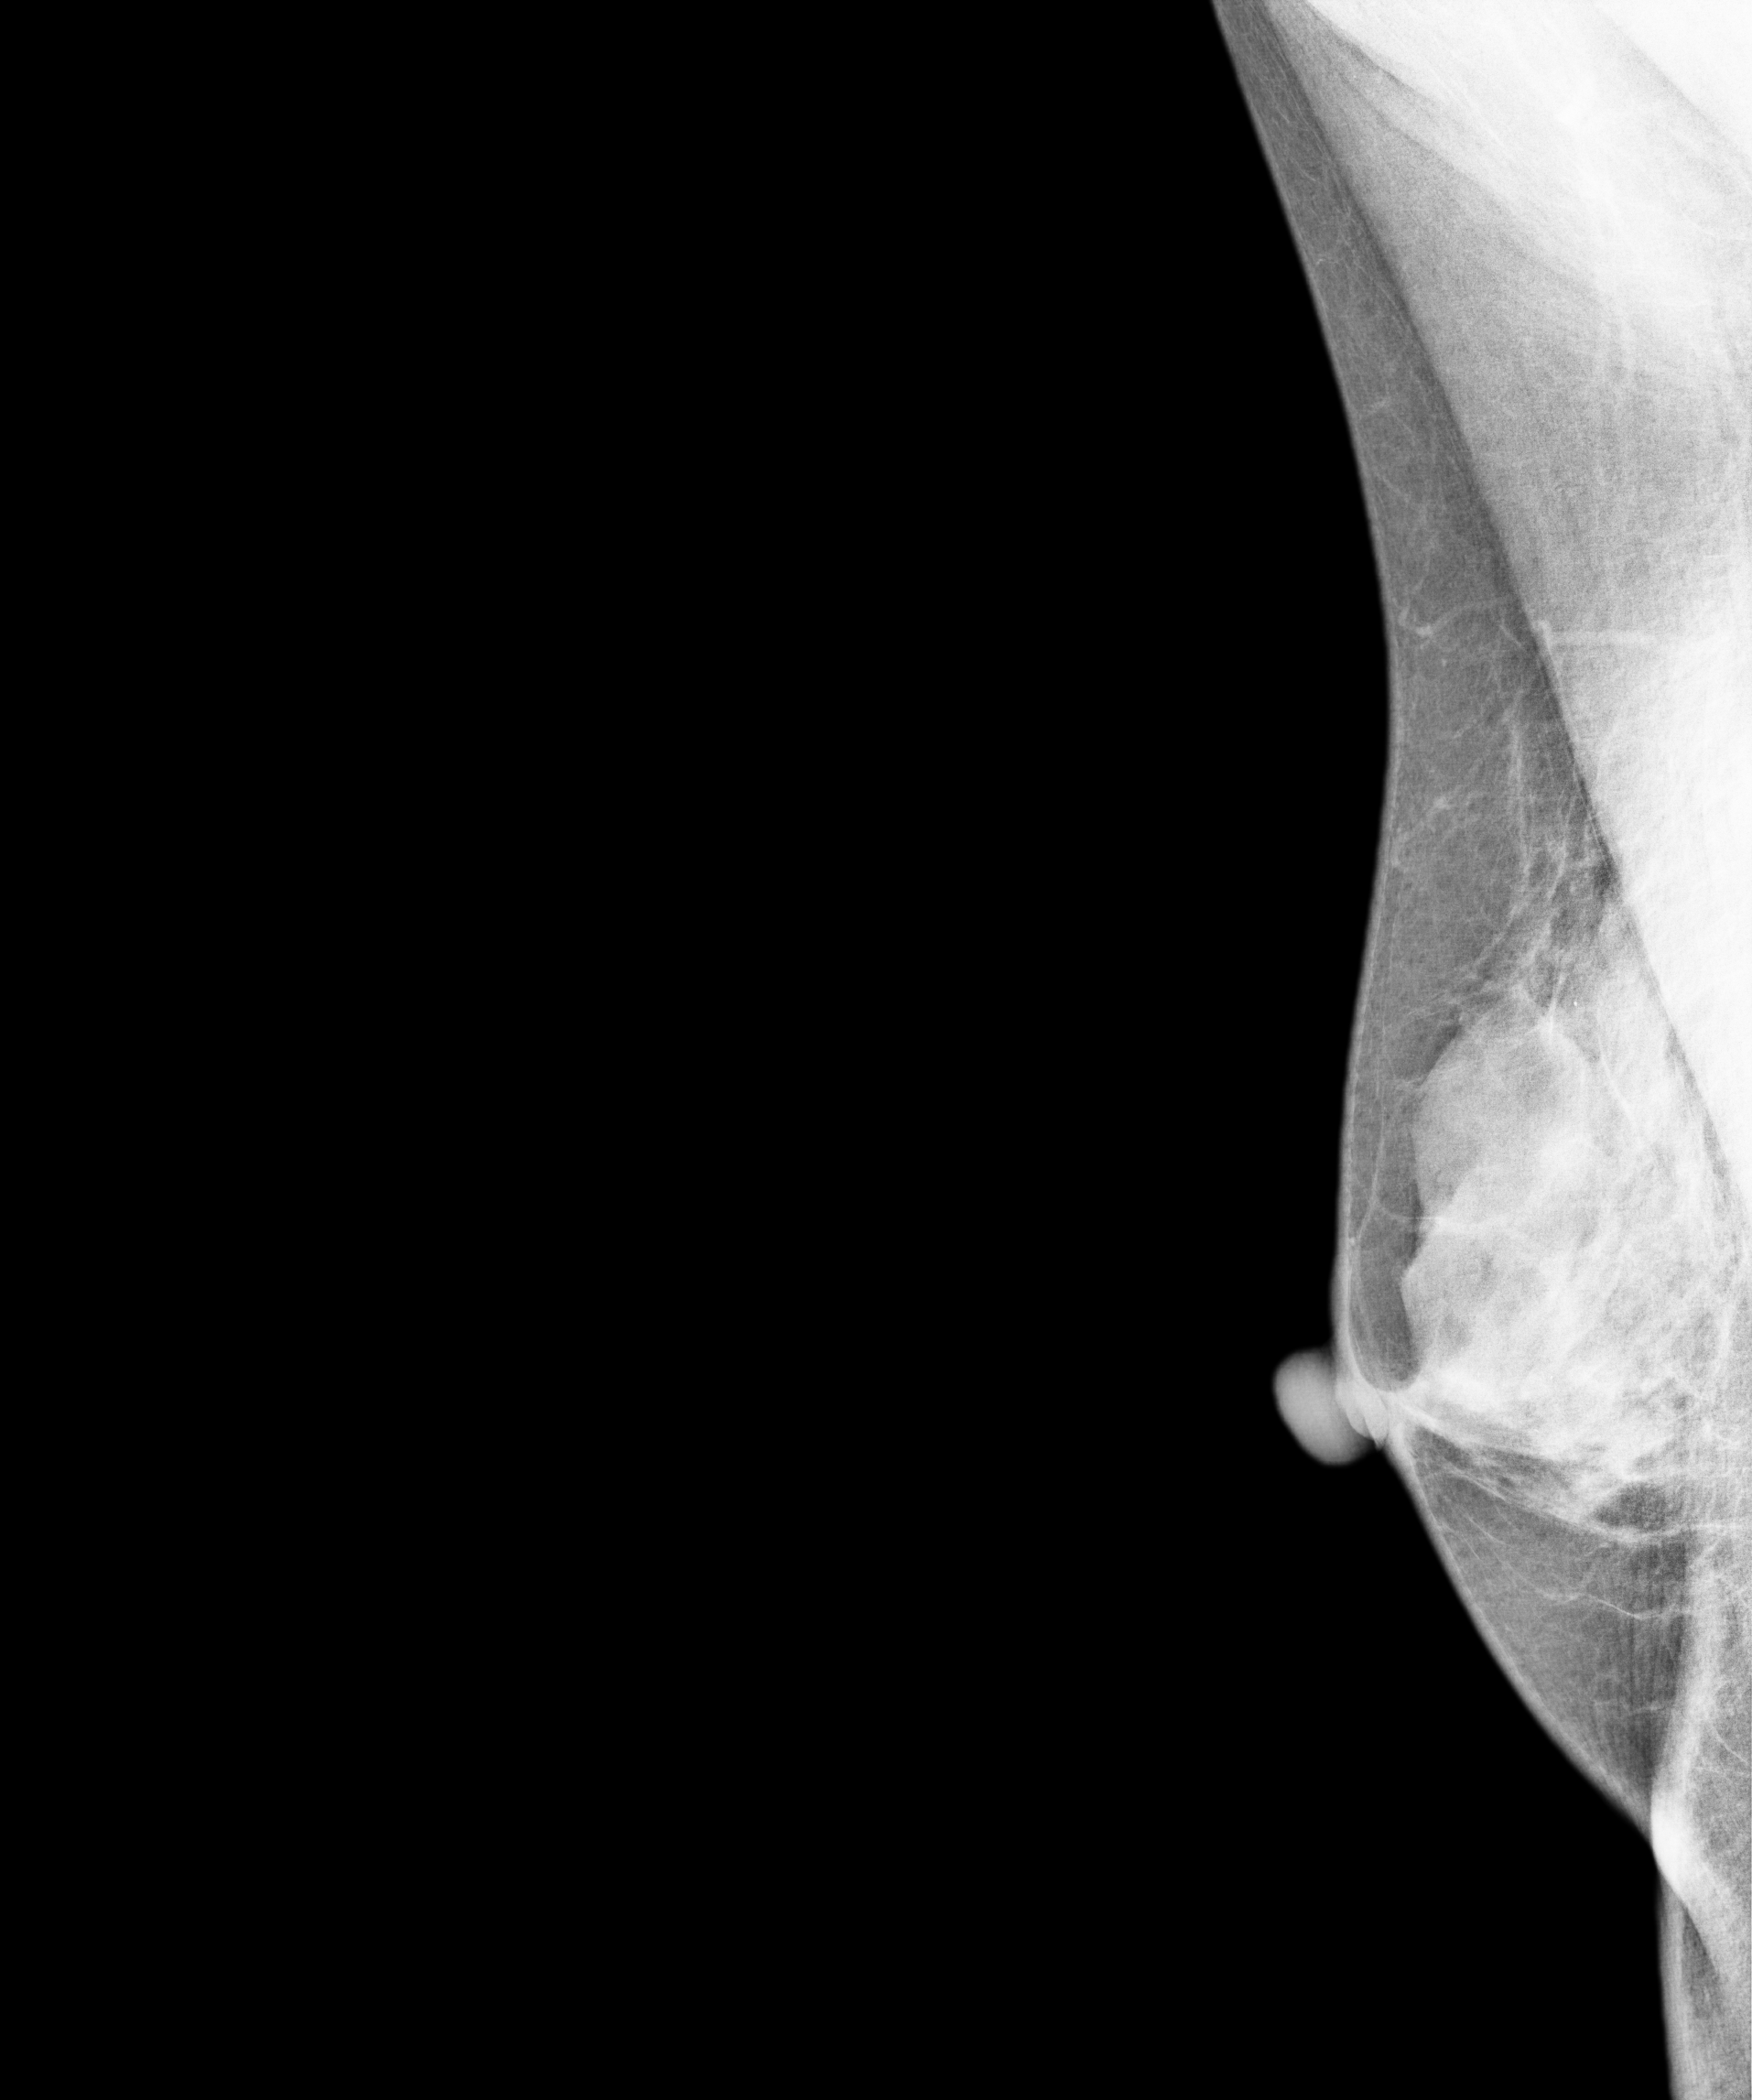
Digital mammography. Right breast, MLO projection. 54-year-old patient.
Contralateral breast — no documented abnormality on this side.